CC mammogram of the right breast. Patient age 43.
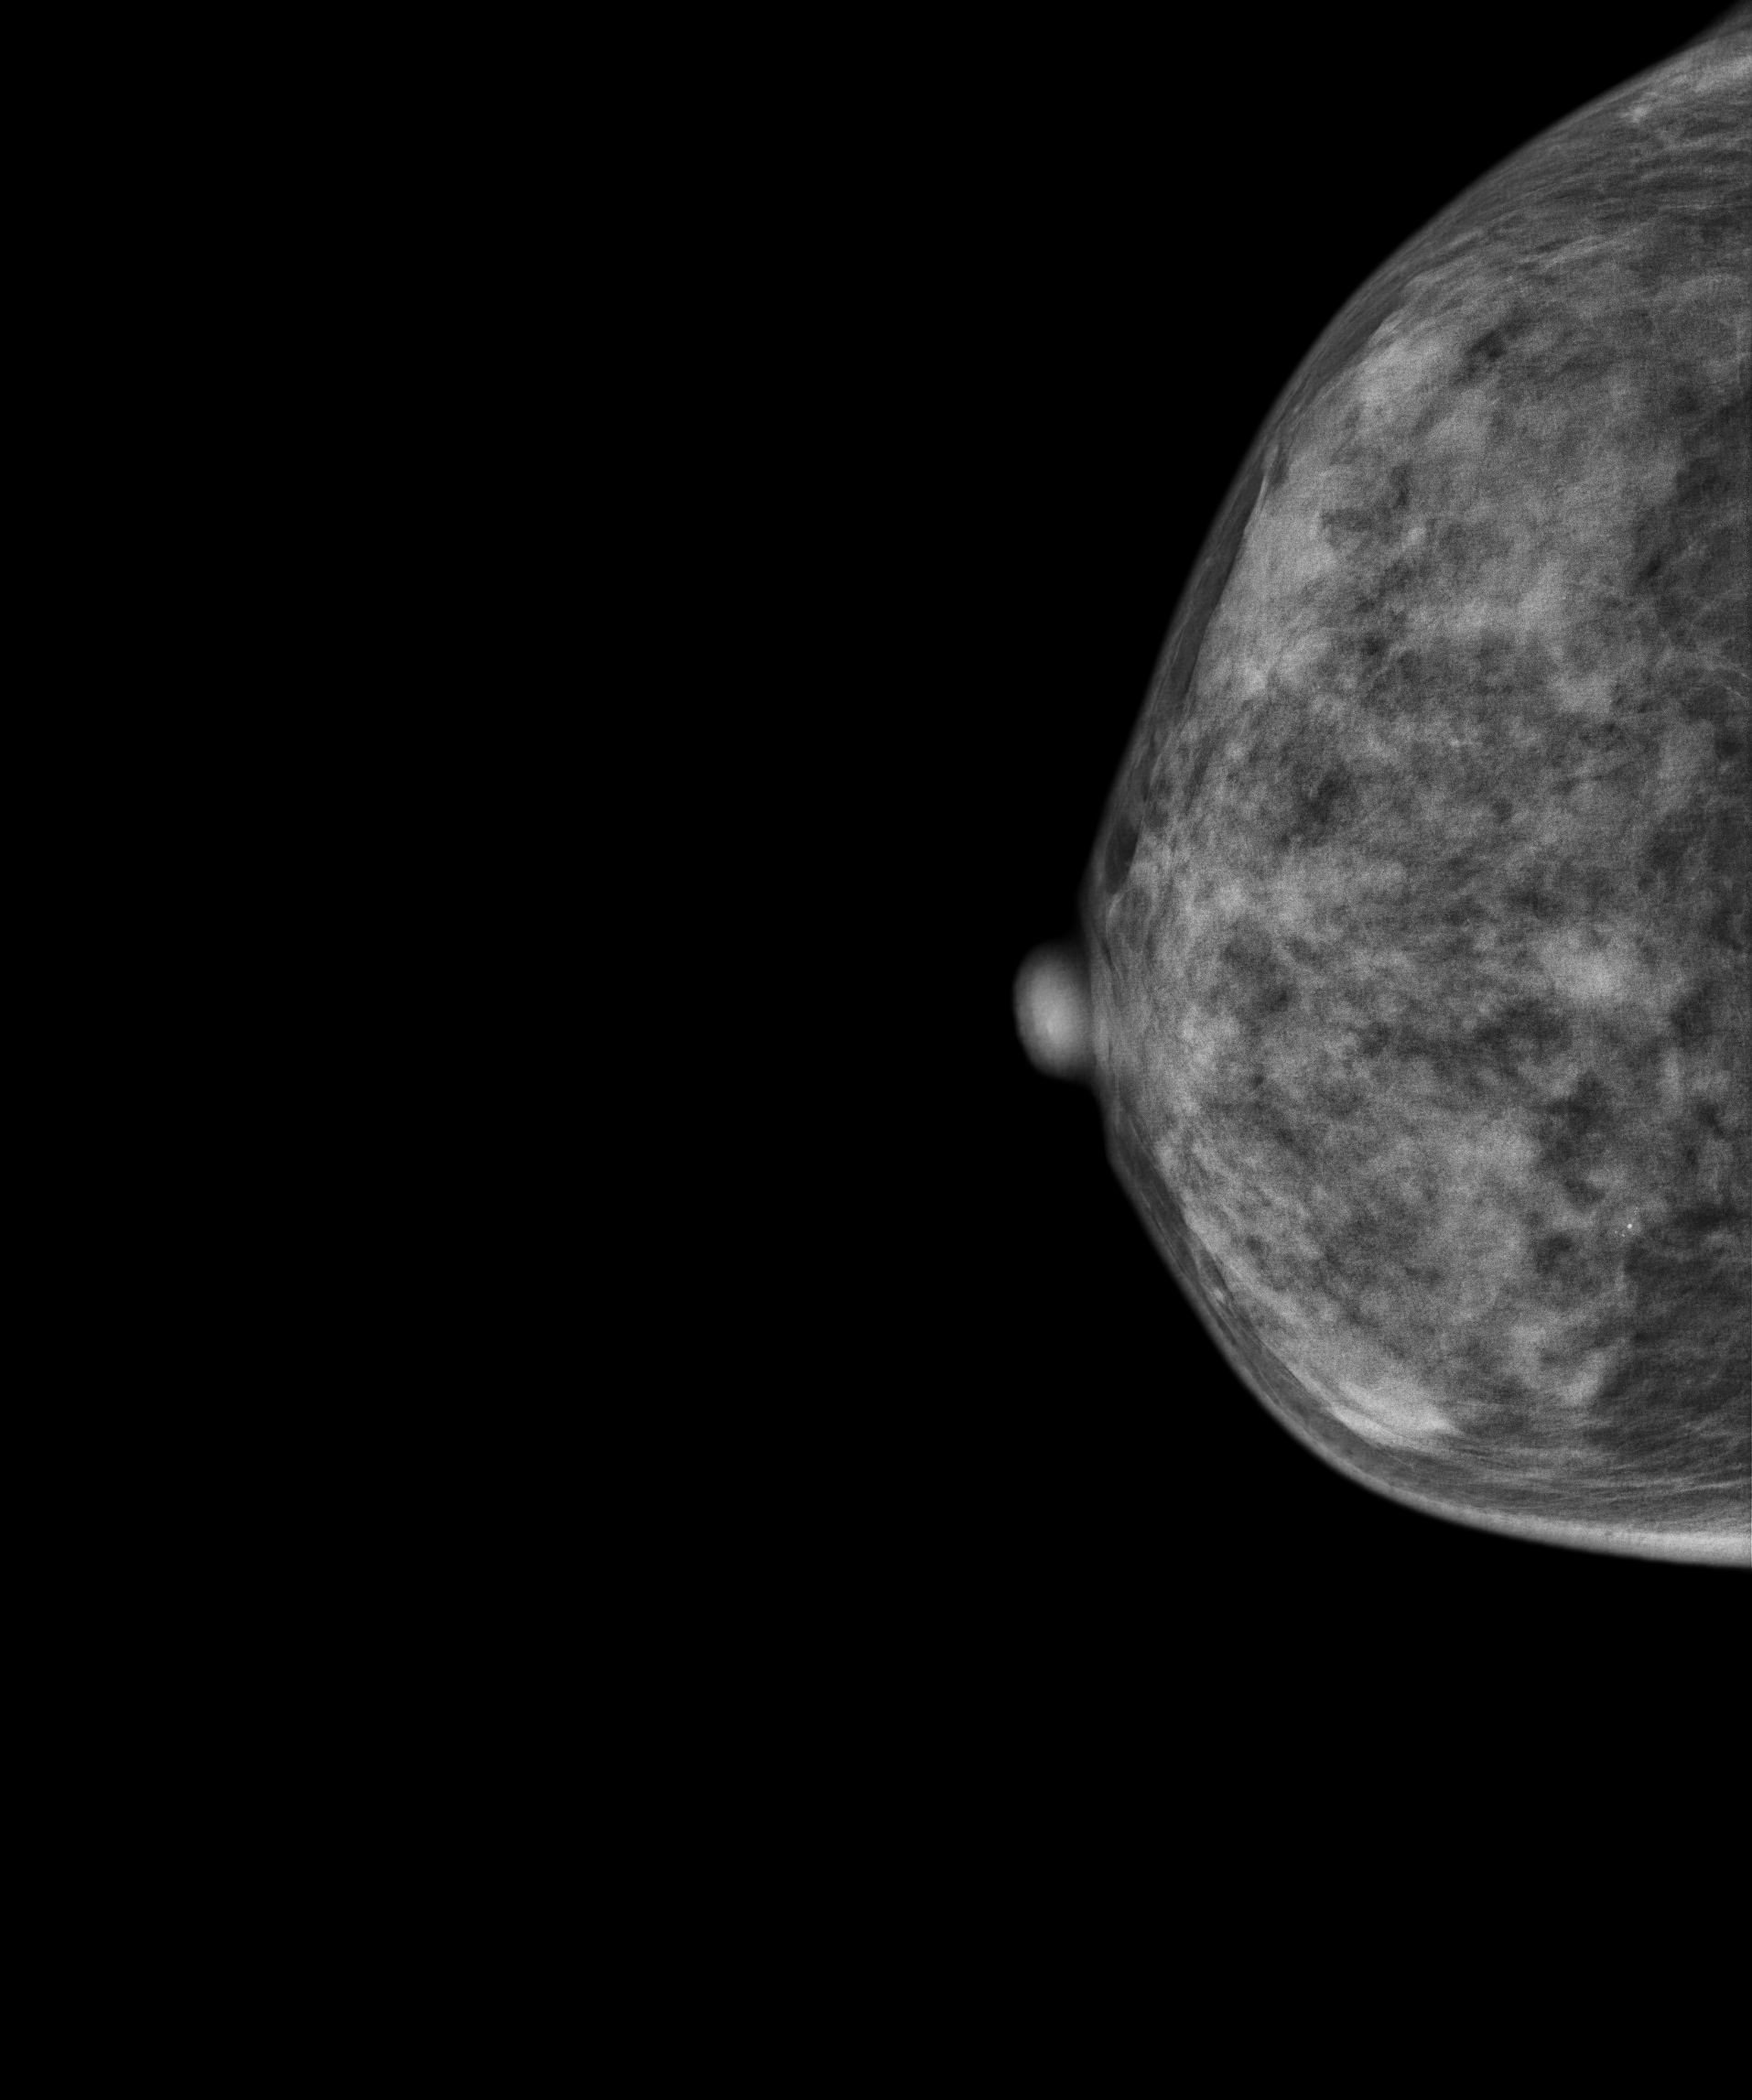
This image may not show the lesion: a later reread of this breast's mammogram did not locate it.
This breast has a mass and calcifications, pathology-confirmed benign.